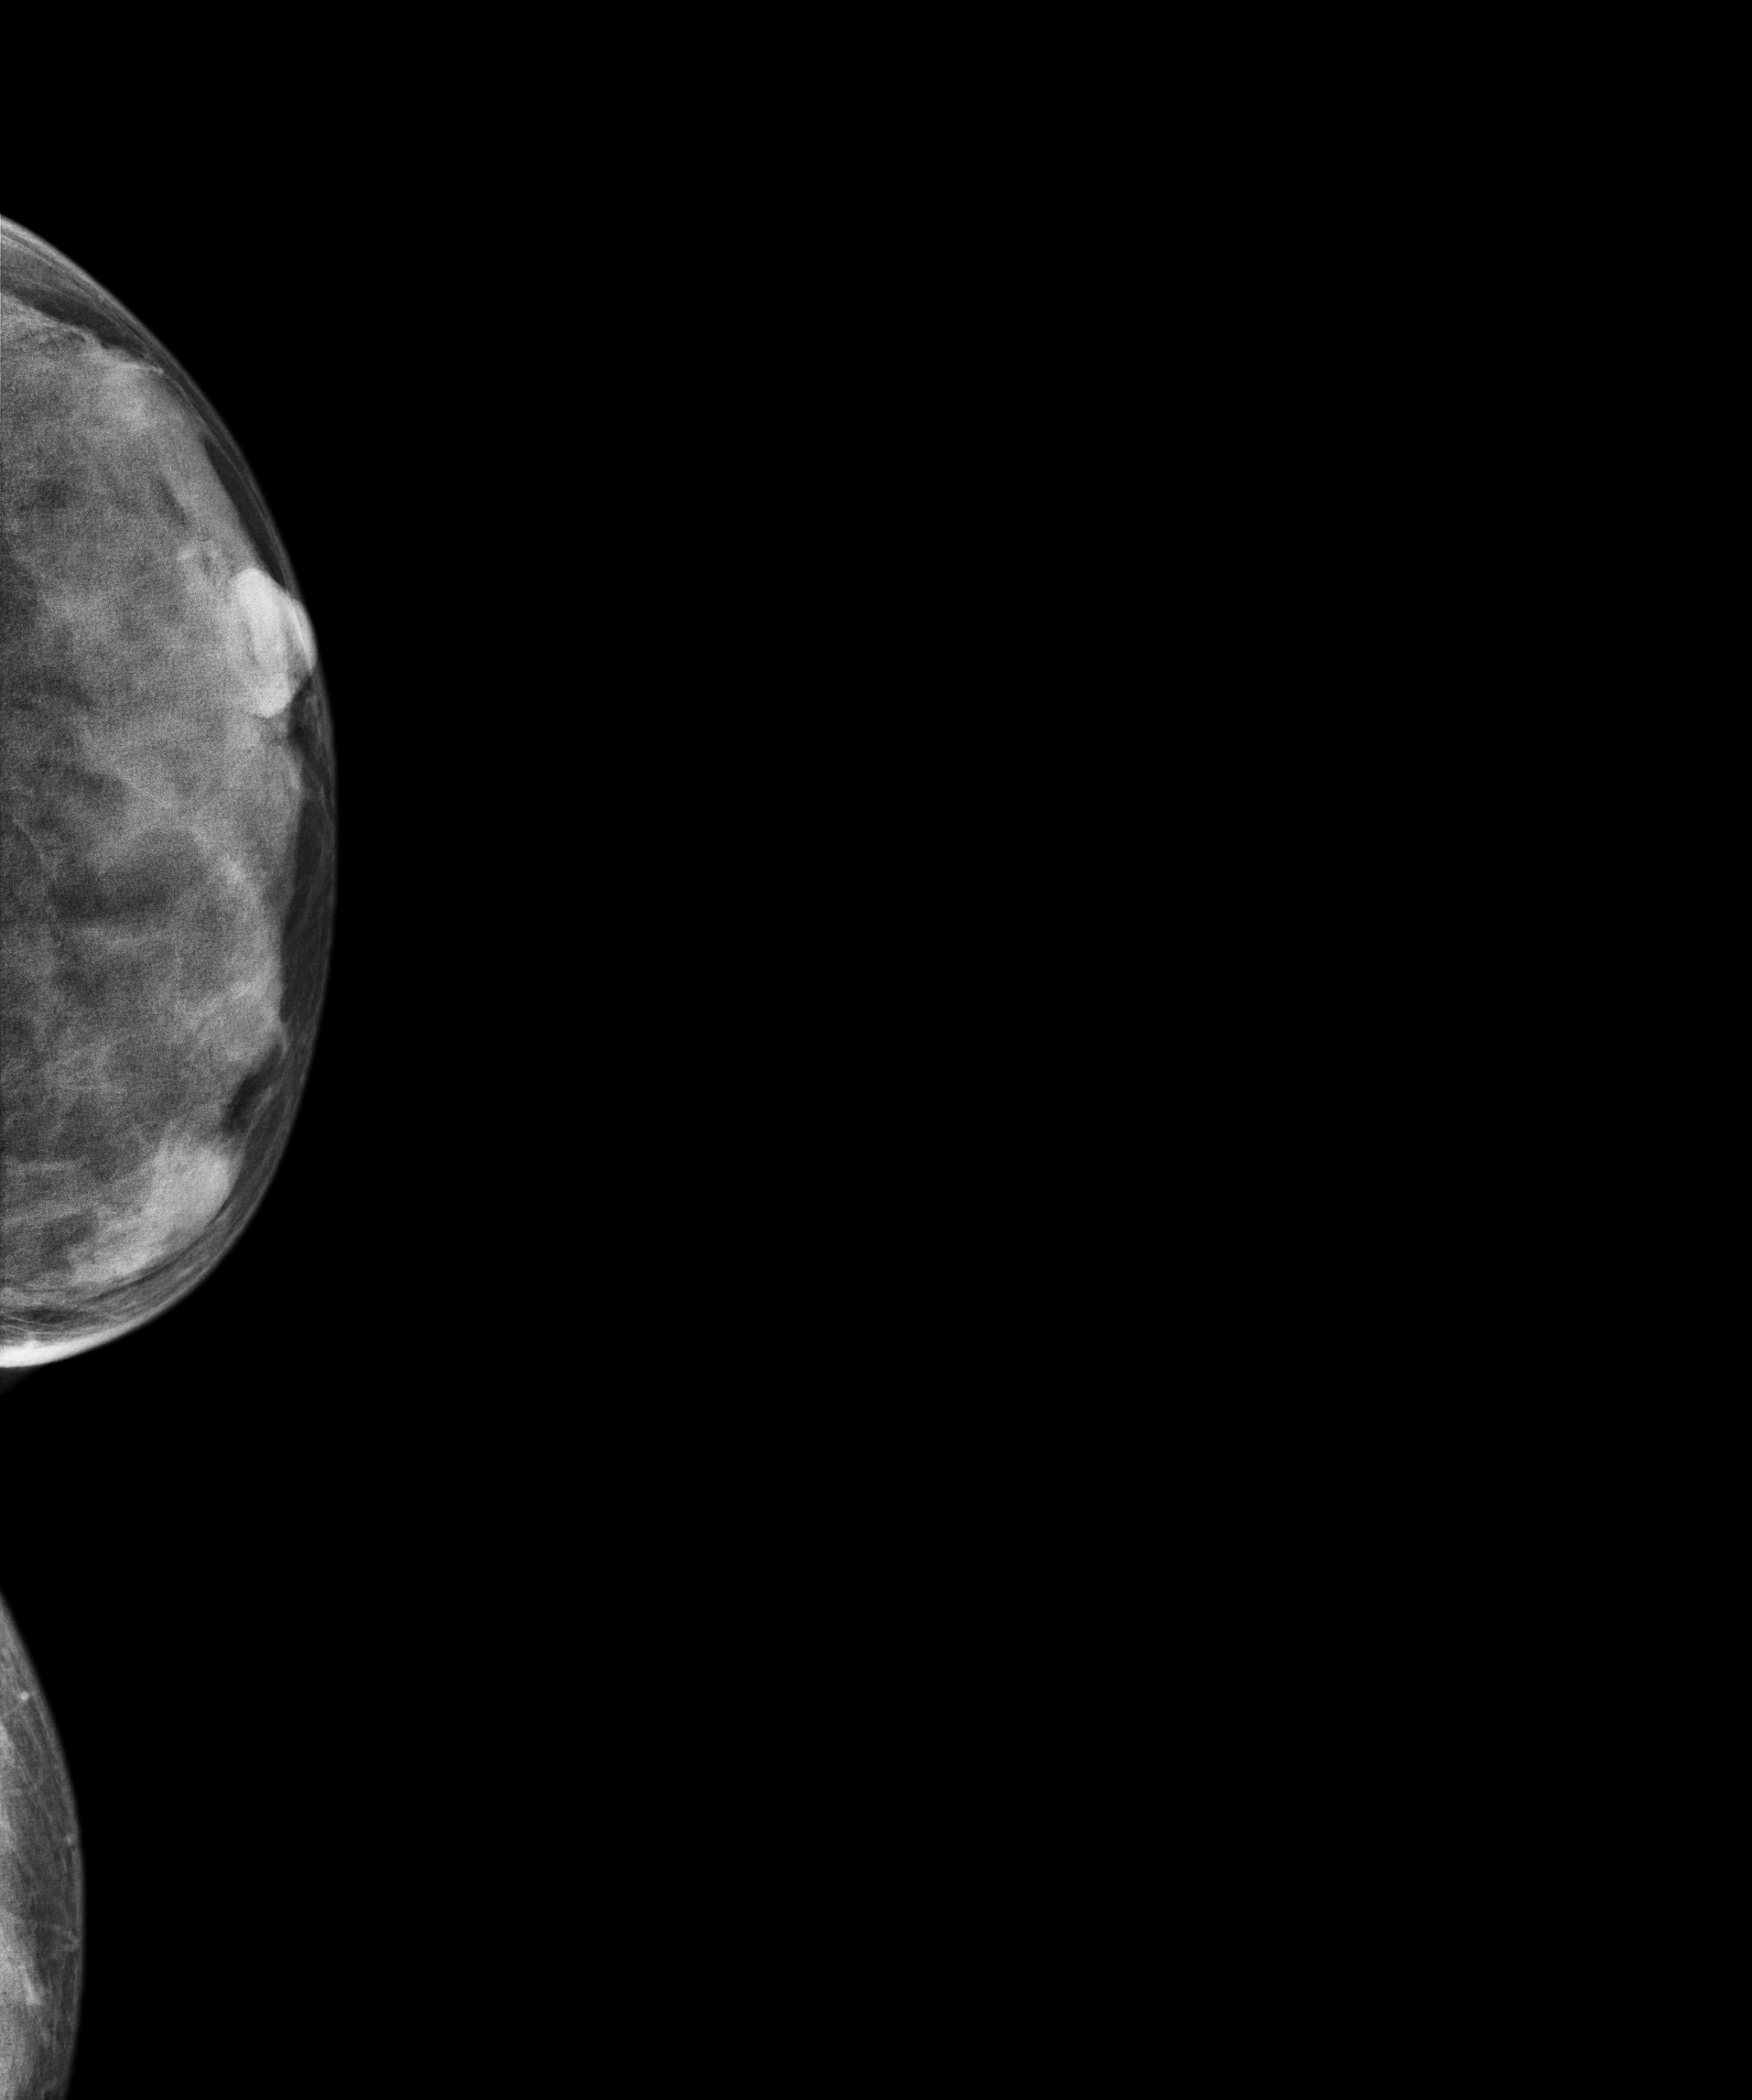
Mammogram — left cranio-caudal. Patient age 35.
Contralateral breast — no documented abnormality on this side.